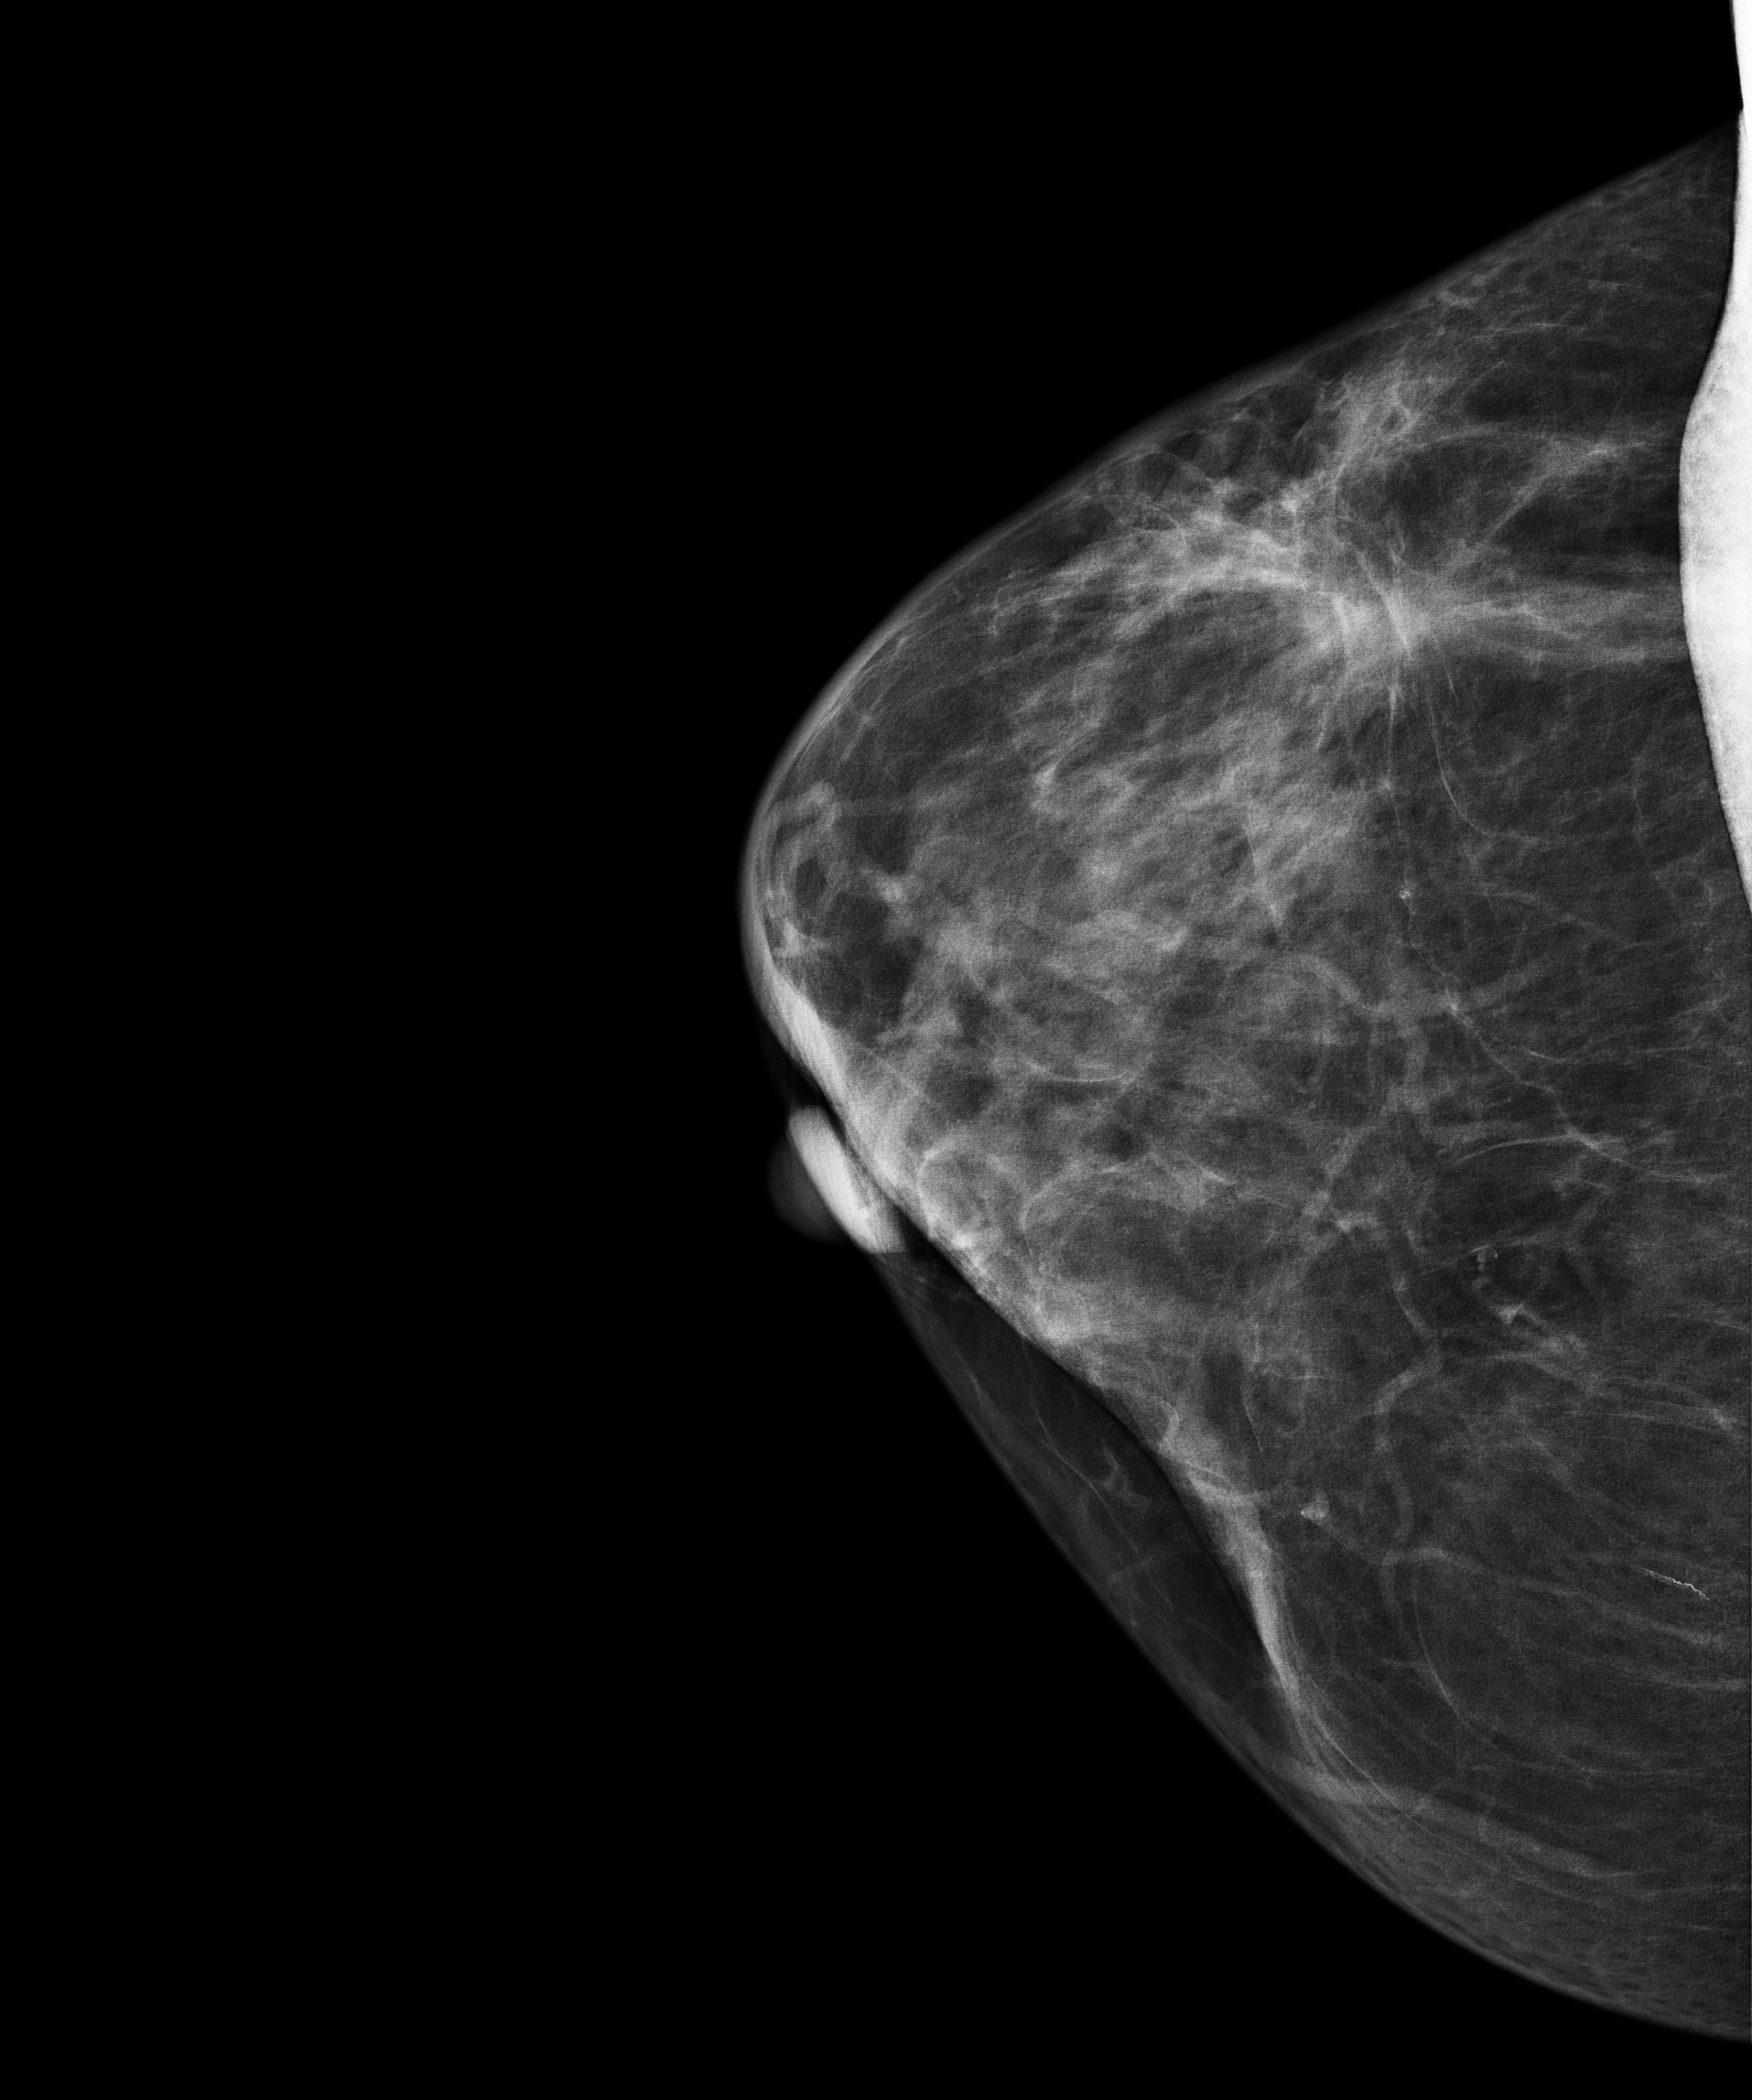
Mammogram — right CC. Patient age 76.
This breast has a mass, pathology-confirmed malignant. Molecular subtype: luminal A.